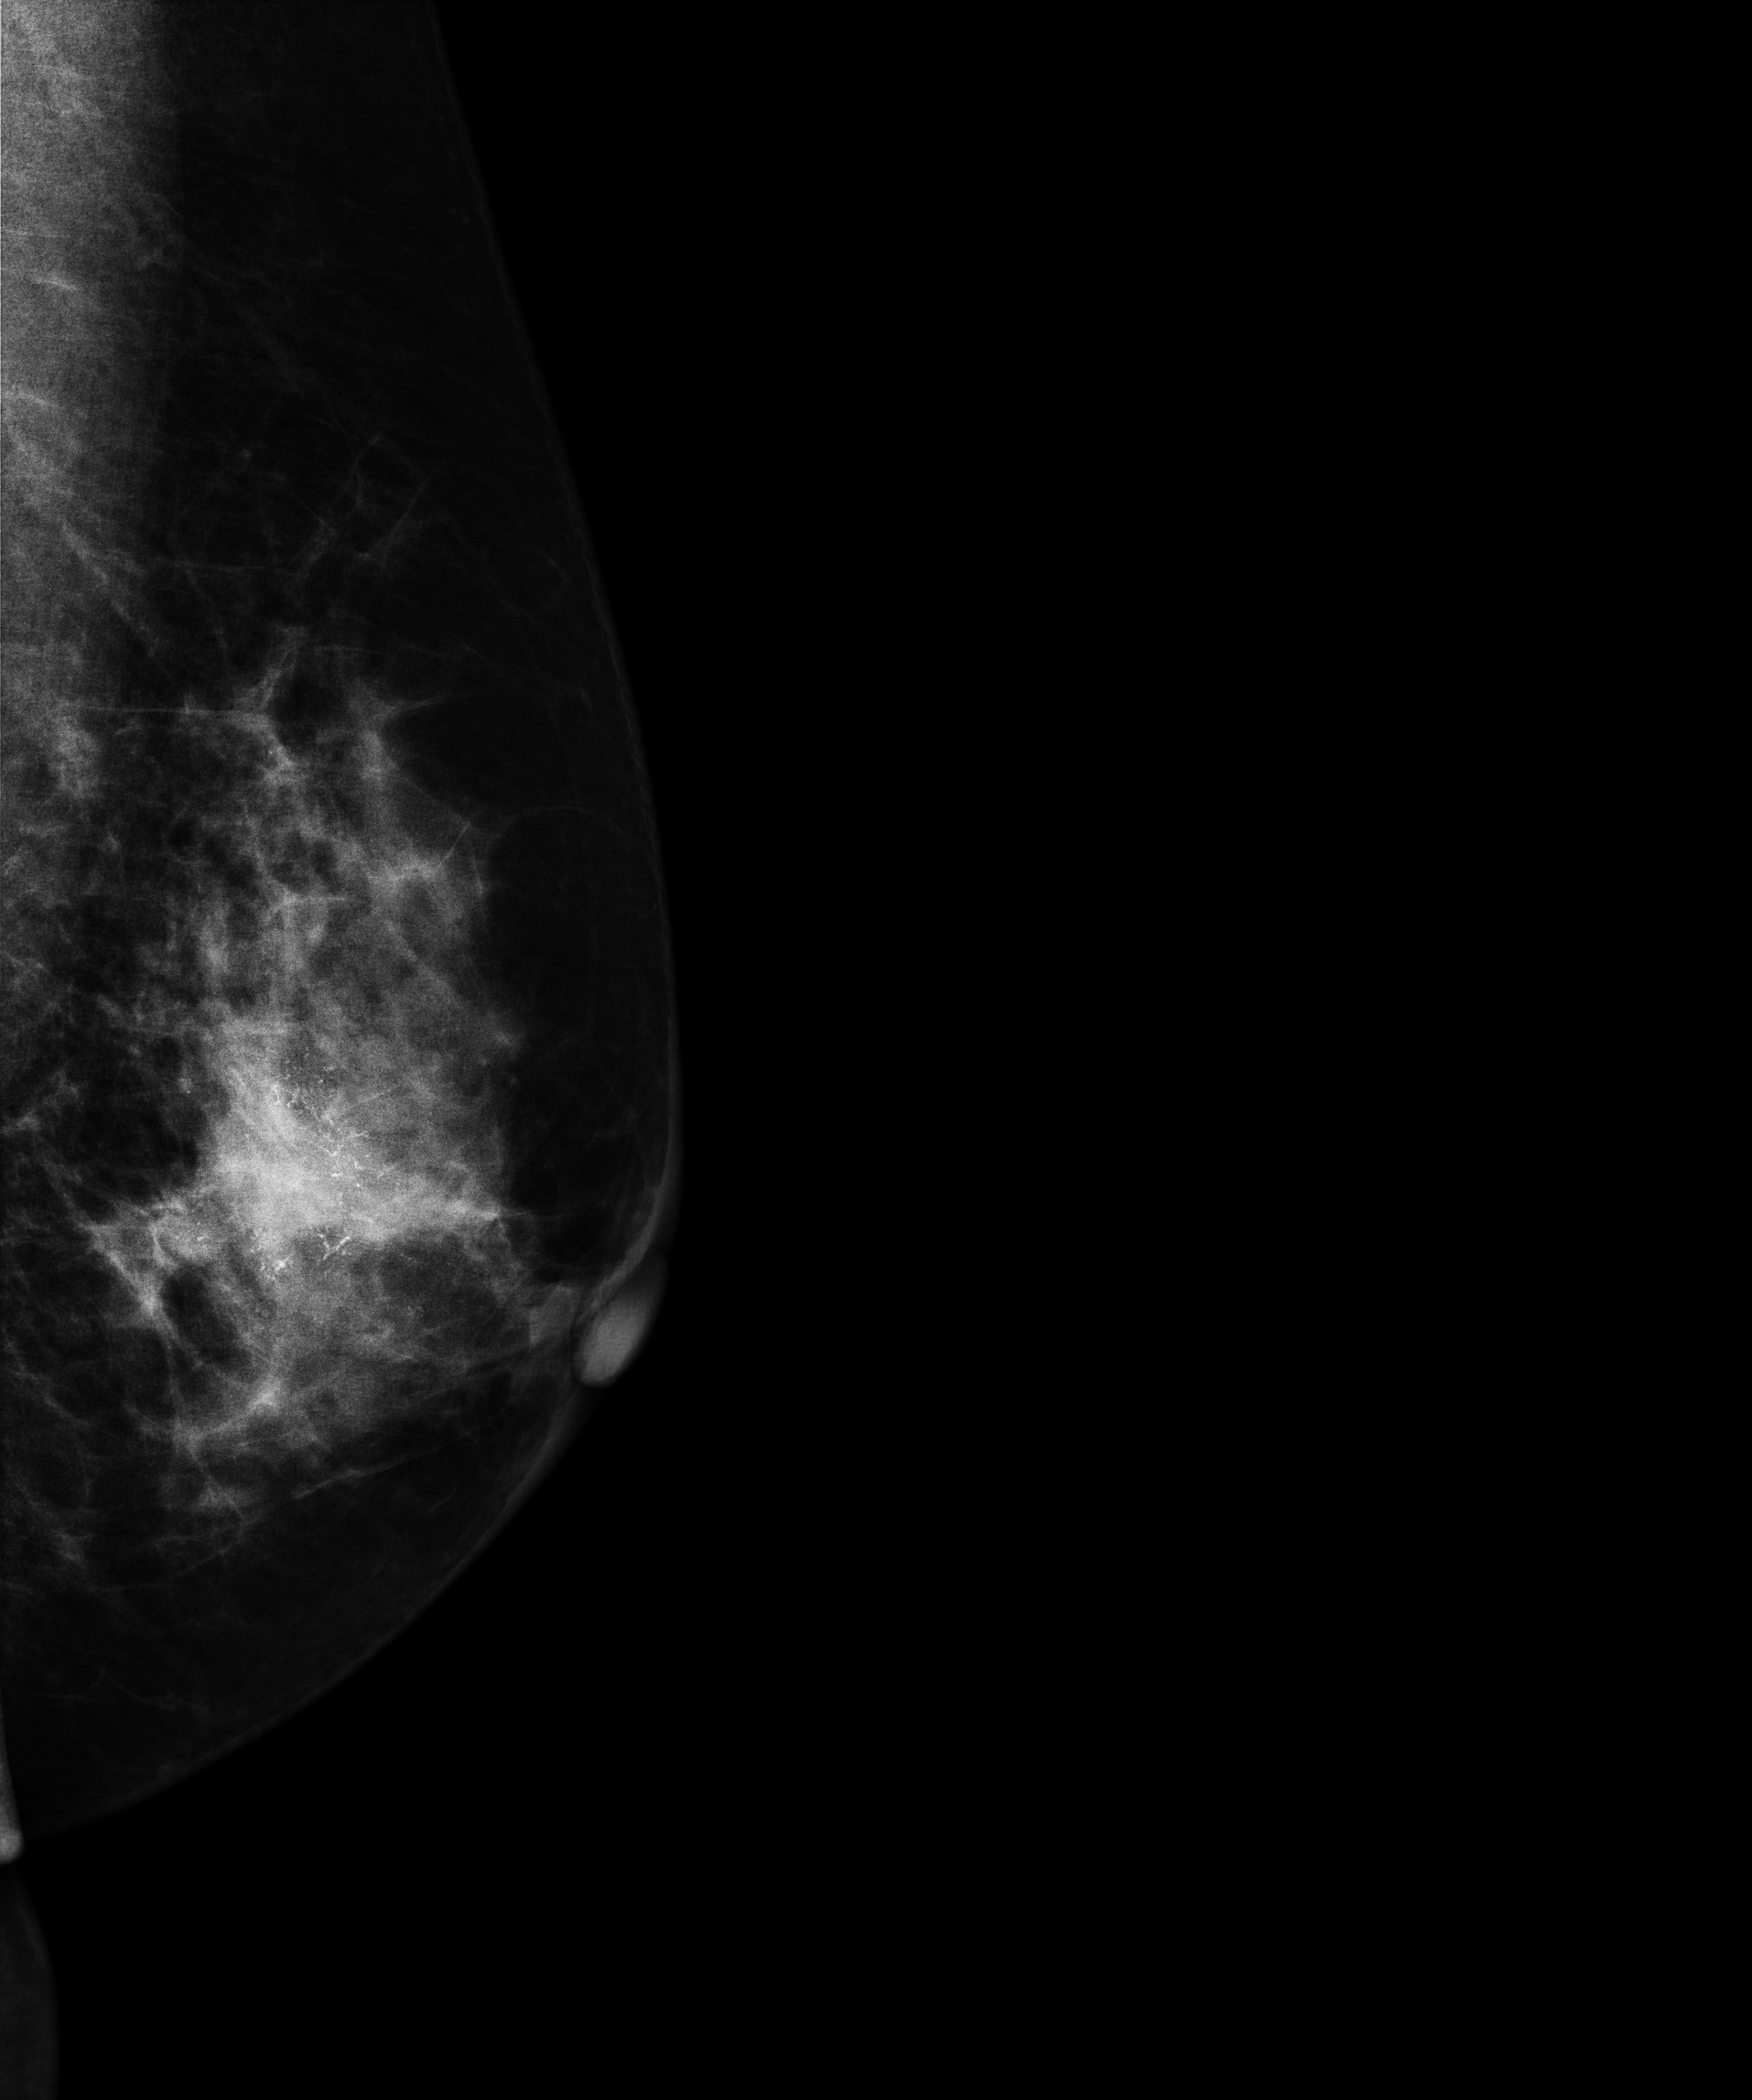
Mammogram — left MLO. 58 y/o patient.
This breast has a mass and calcifications, biopsy-confirmed malignant. Molecular subtype: luminal B.